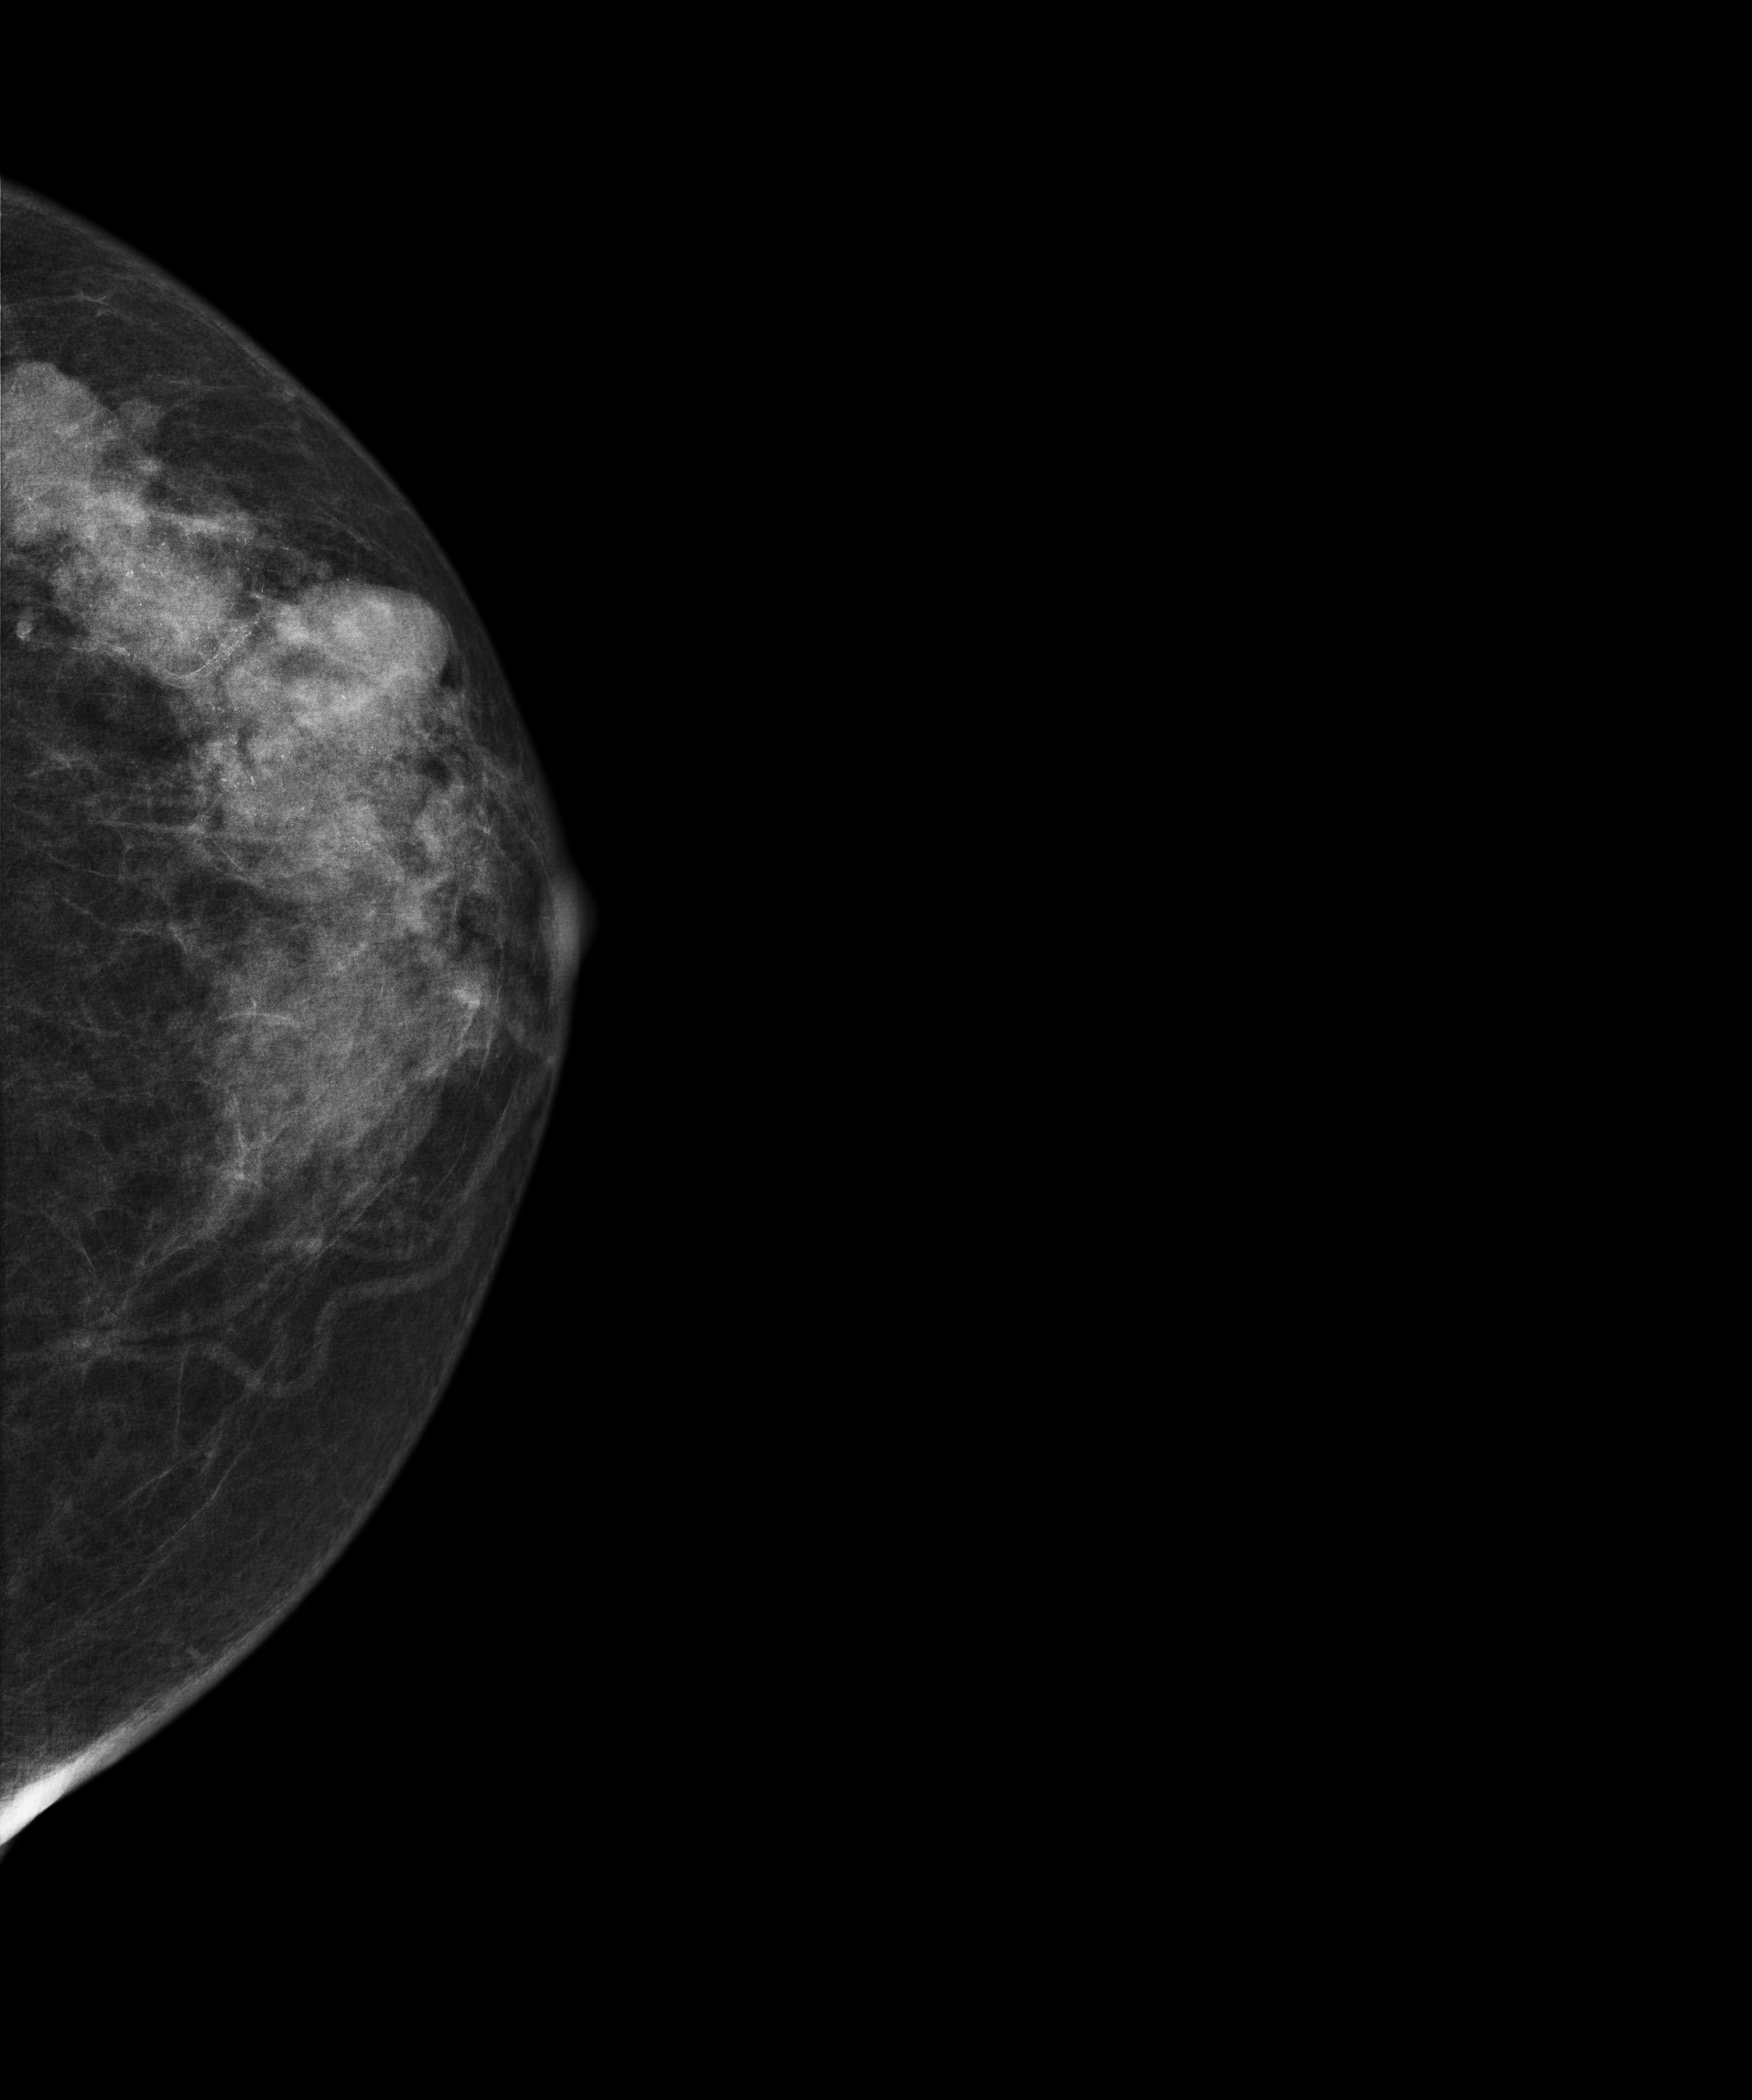
Mammogram — left CC. 72-year-old patient.
This breast has a mass and calcifications, pathology-confirmed malignant. Molecular subtype: luminal B.